Digital mammography. Right breast, medio-lateral oblique projection. 42-year-old patient.
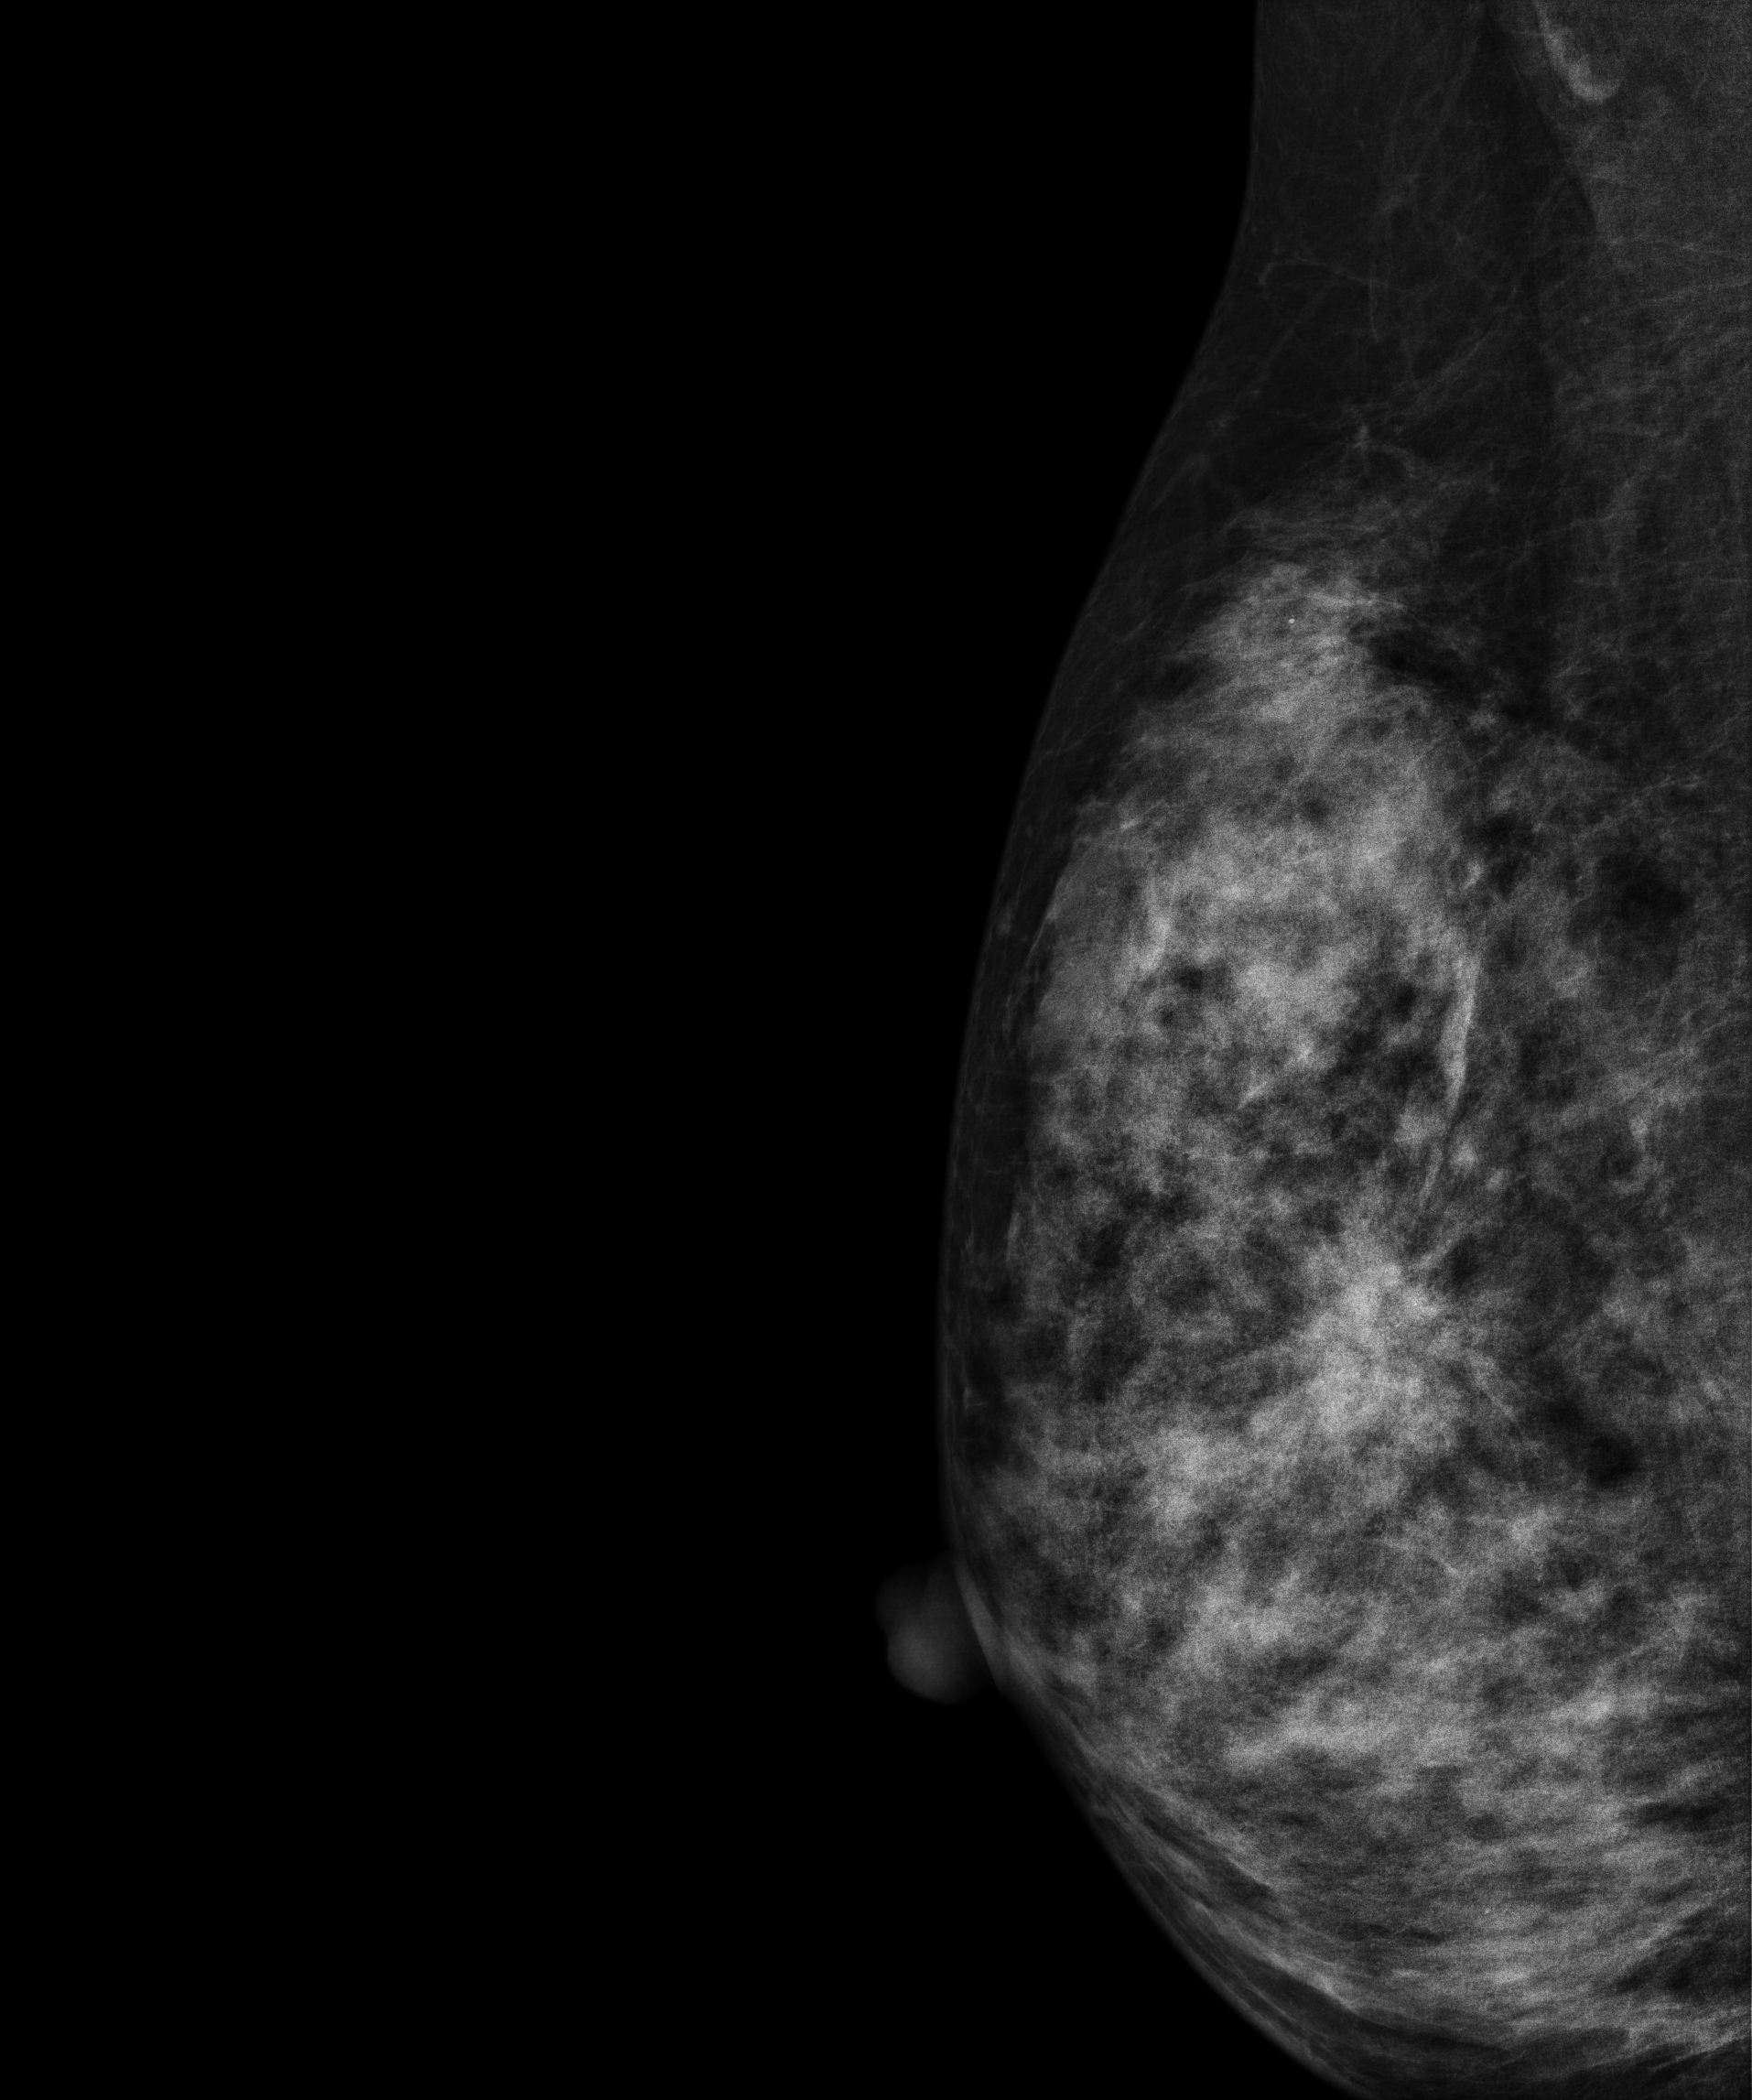
This breast has a mass, histologically confirmed malignant. Molecular subtype: luminal B.